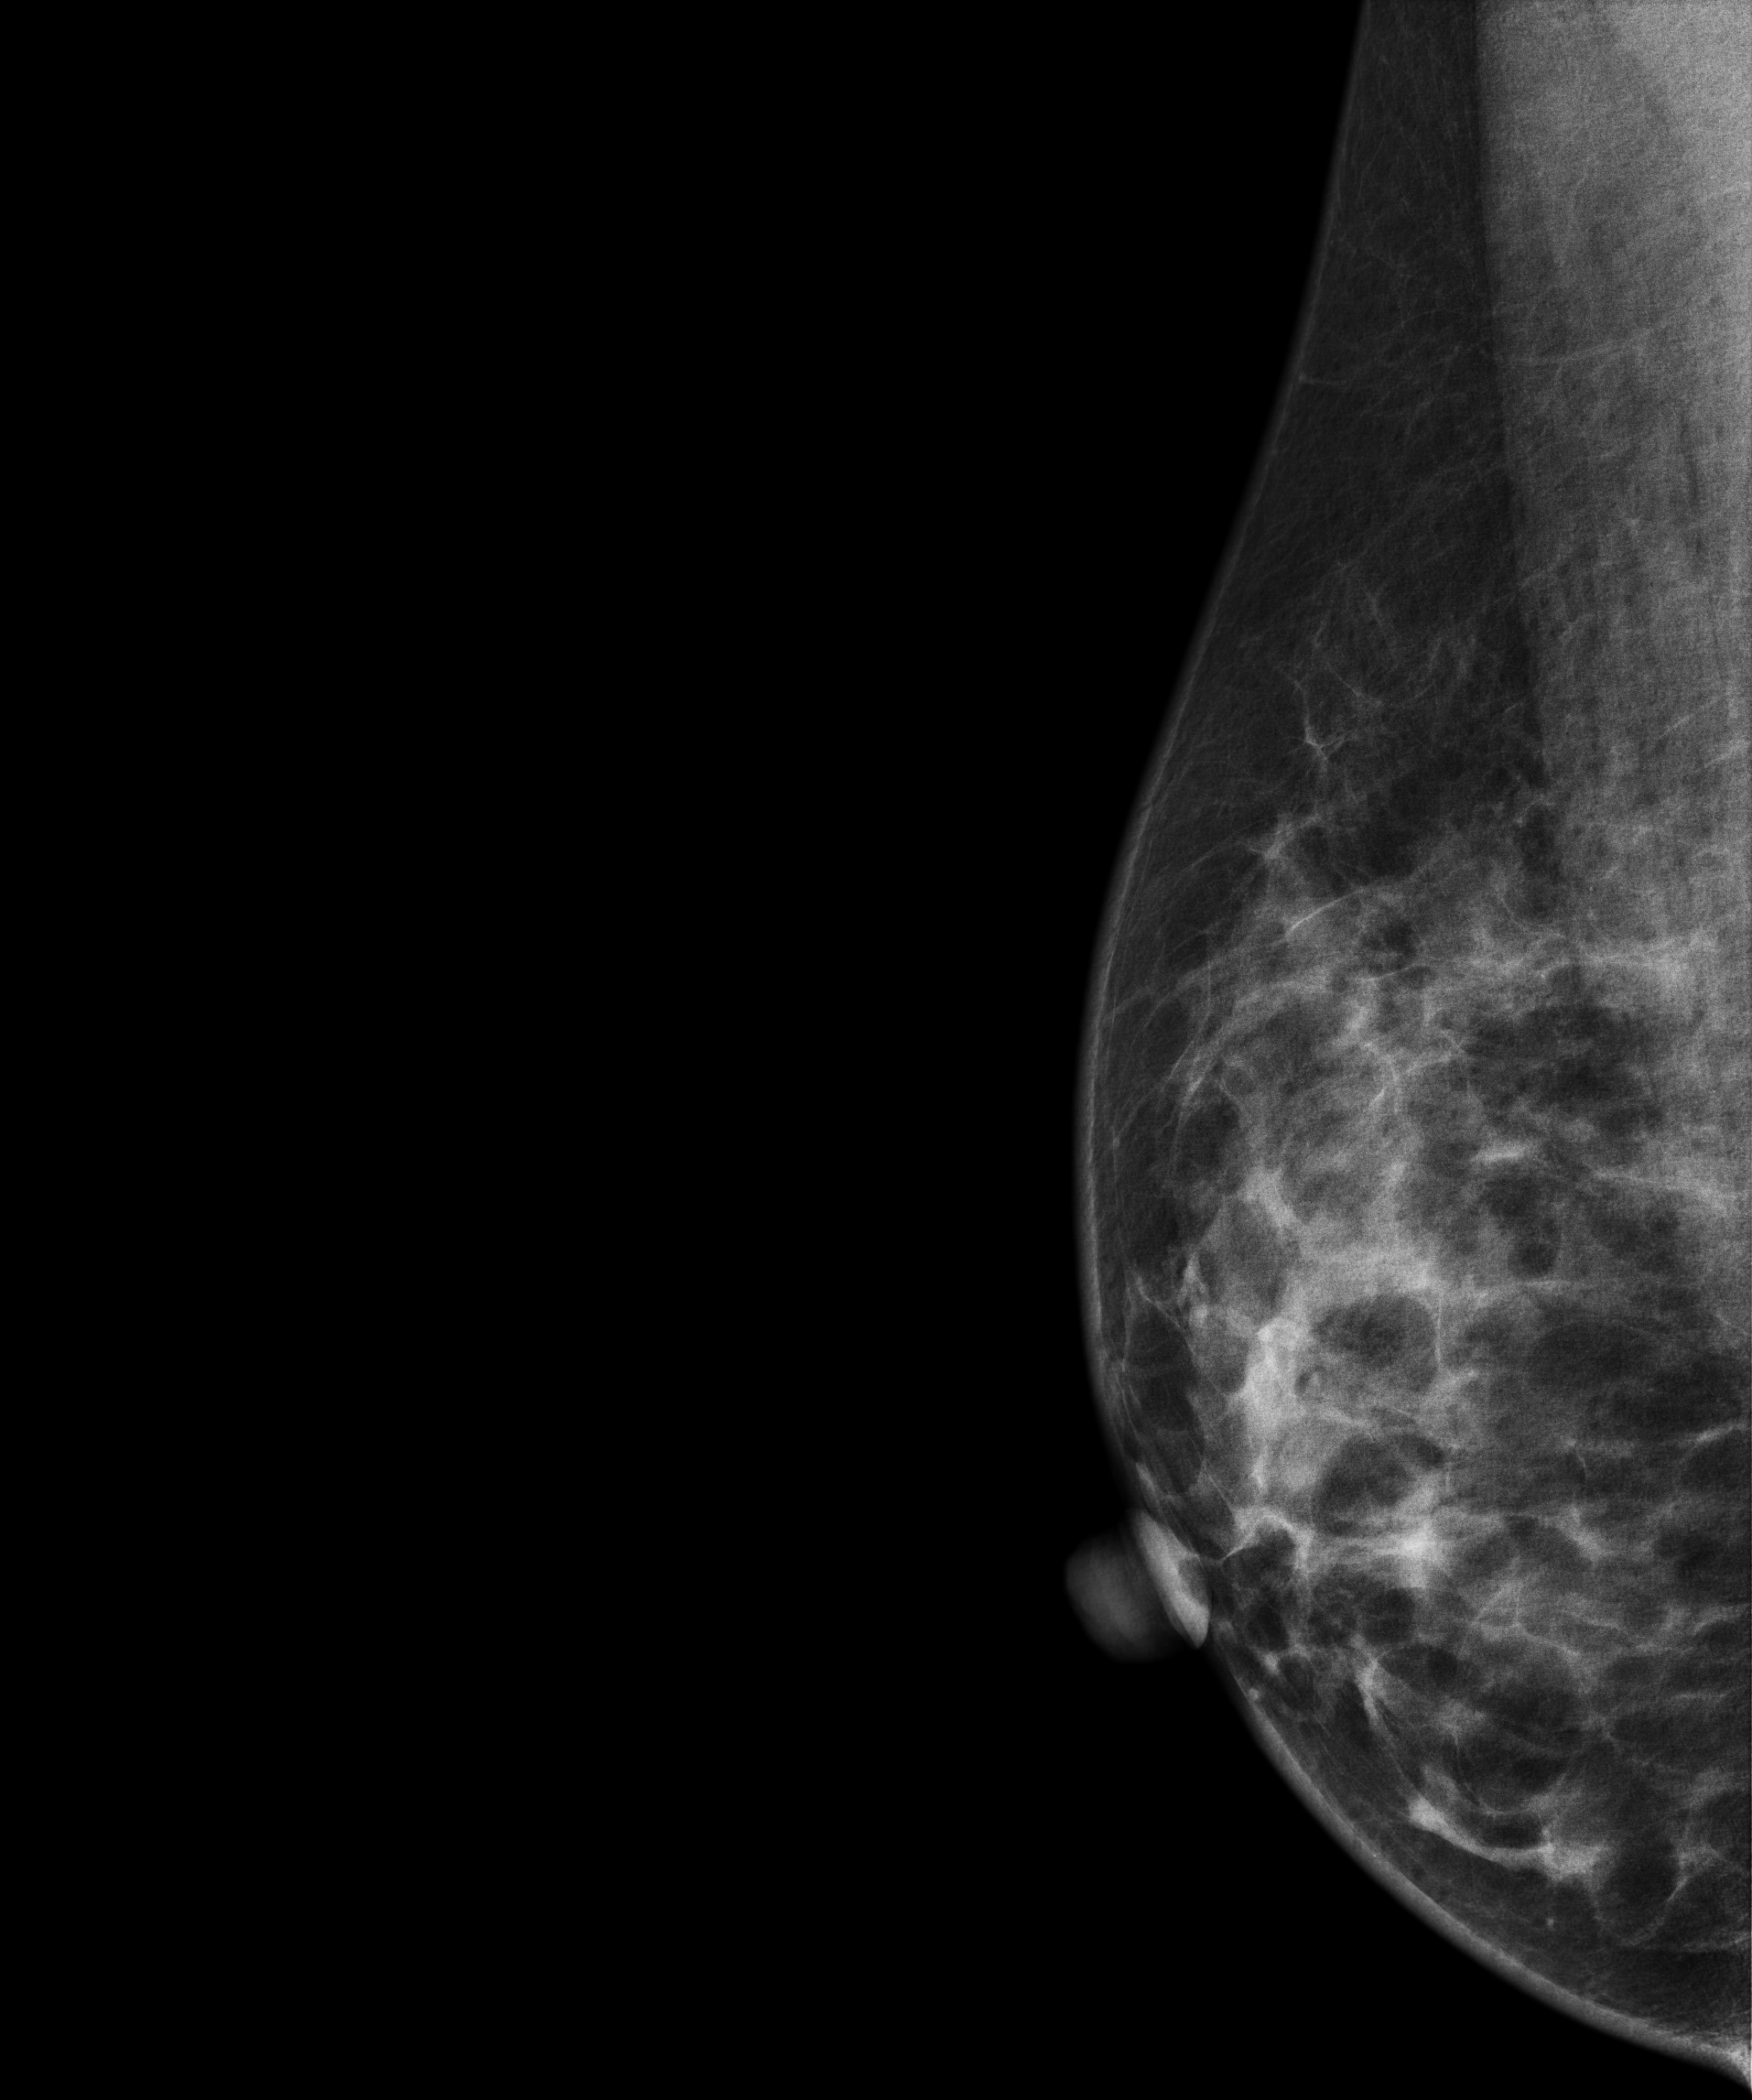
Medio-lateral oblique mammogram of the right breast. Patient age 44.
Contralateral breast — no documented abnormality on this side.